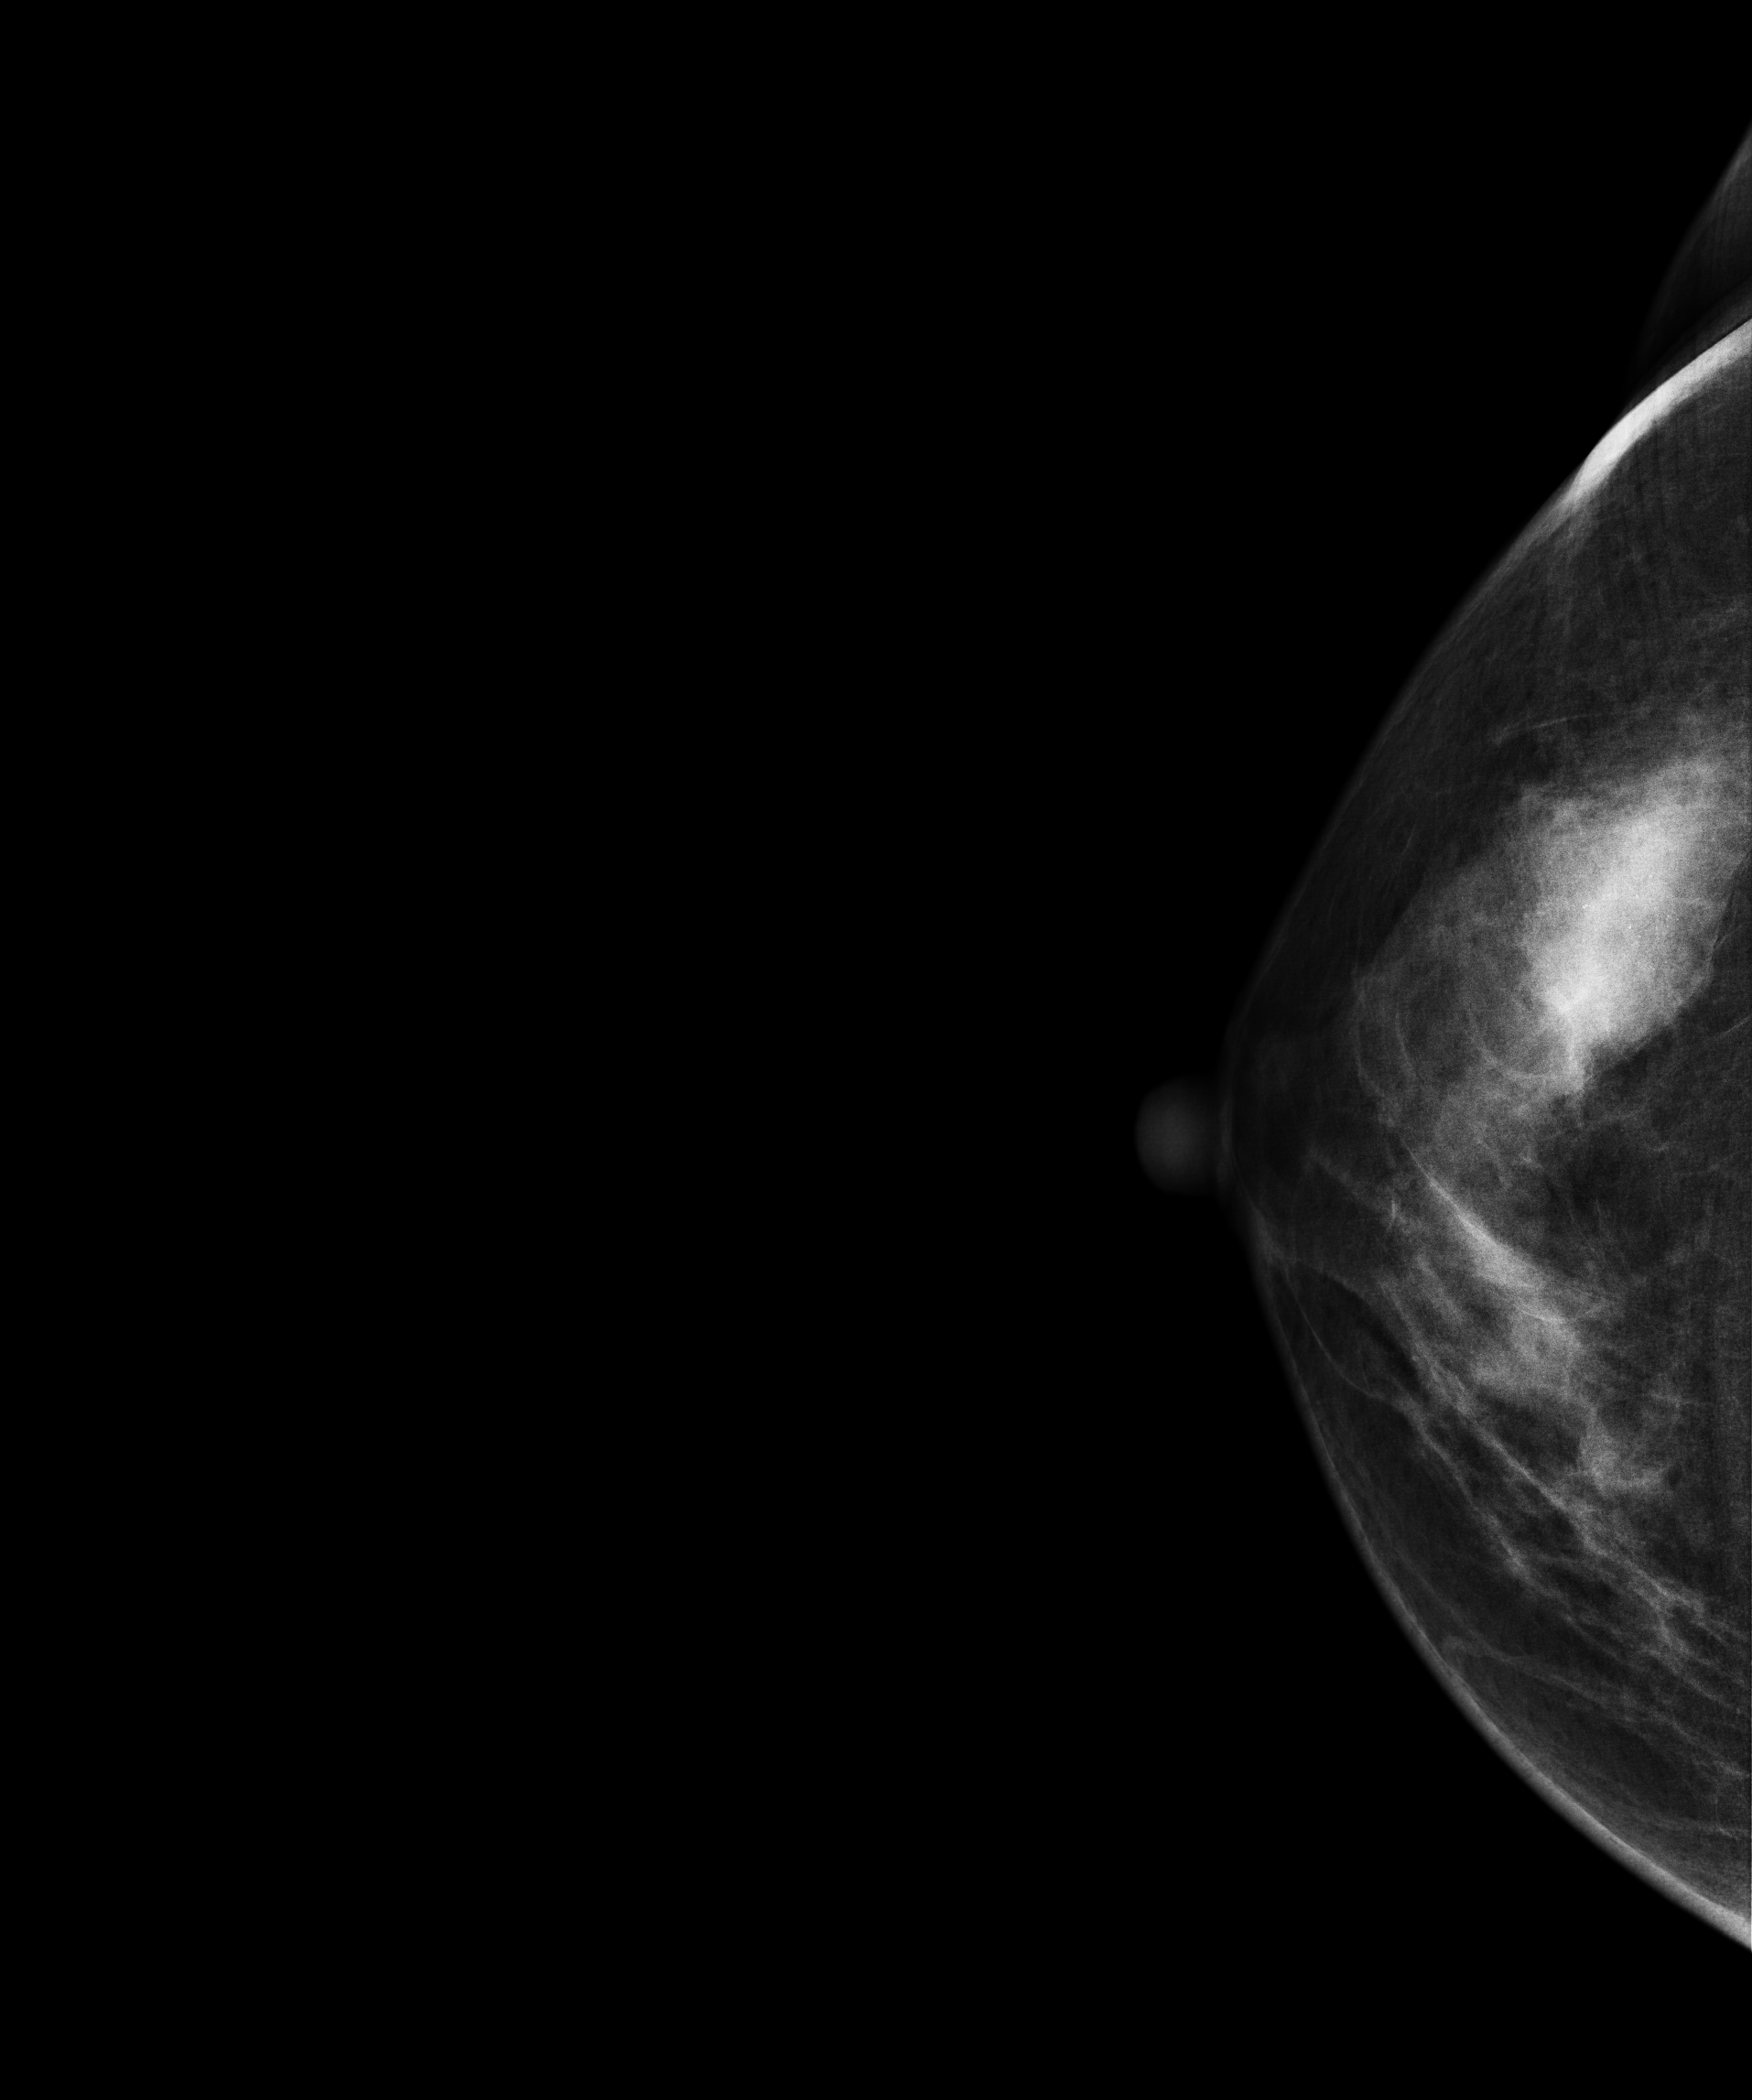
Mammogram — right CC. 39-year-old patient.
This breast has a mass and calcifications, histologically confirmed malignant. Molecular subtype: triple-negative.